Mammogram — left cranio-caudal. Patient age 38.
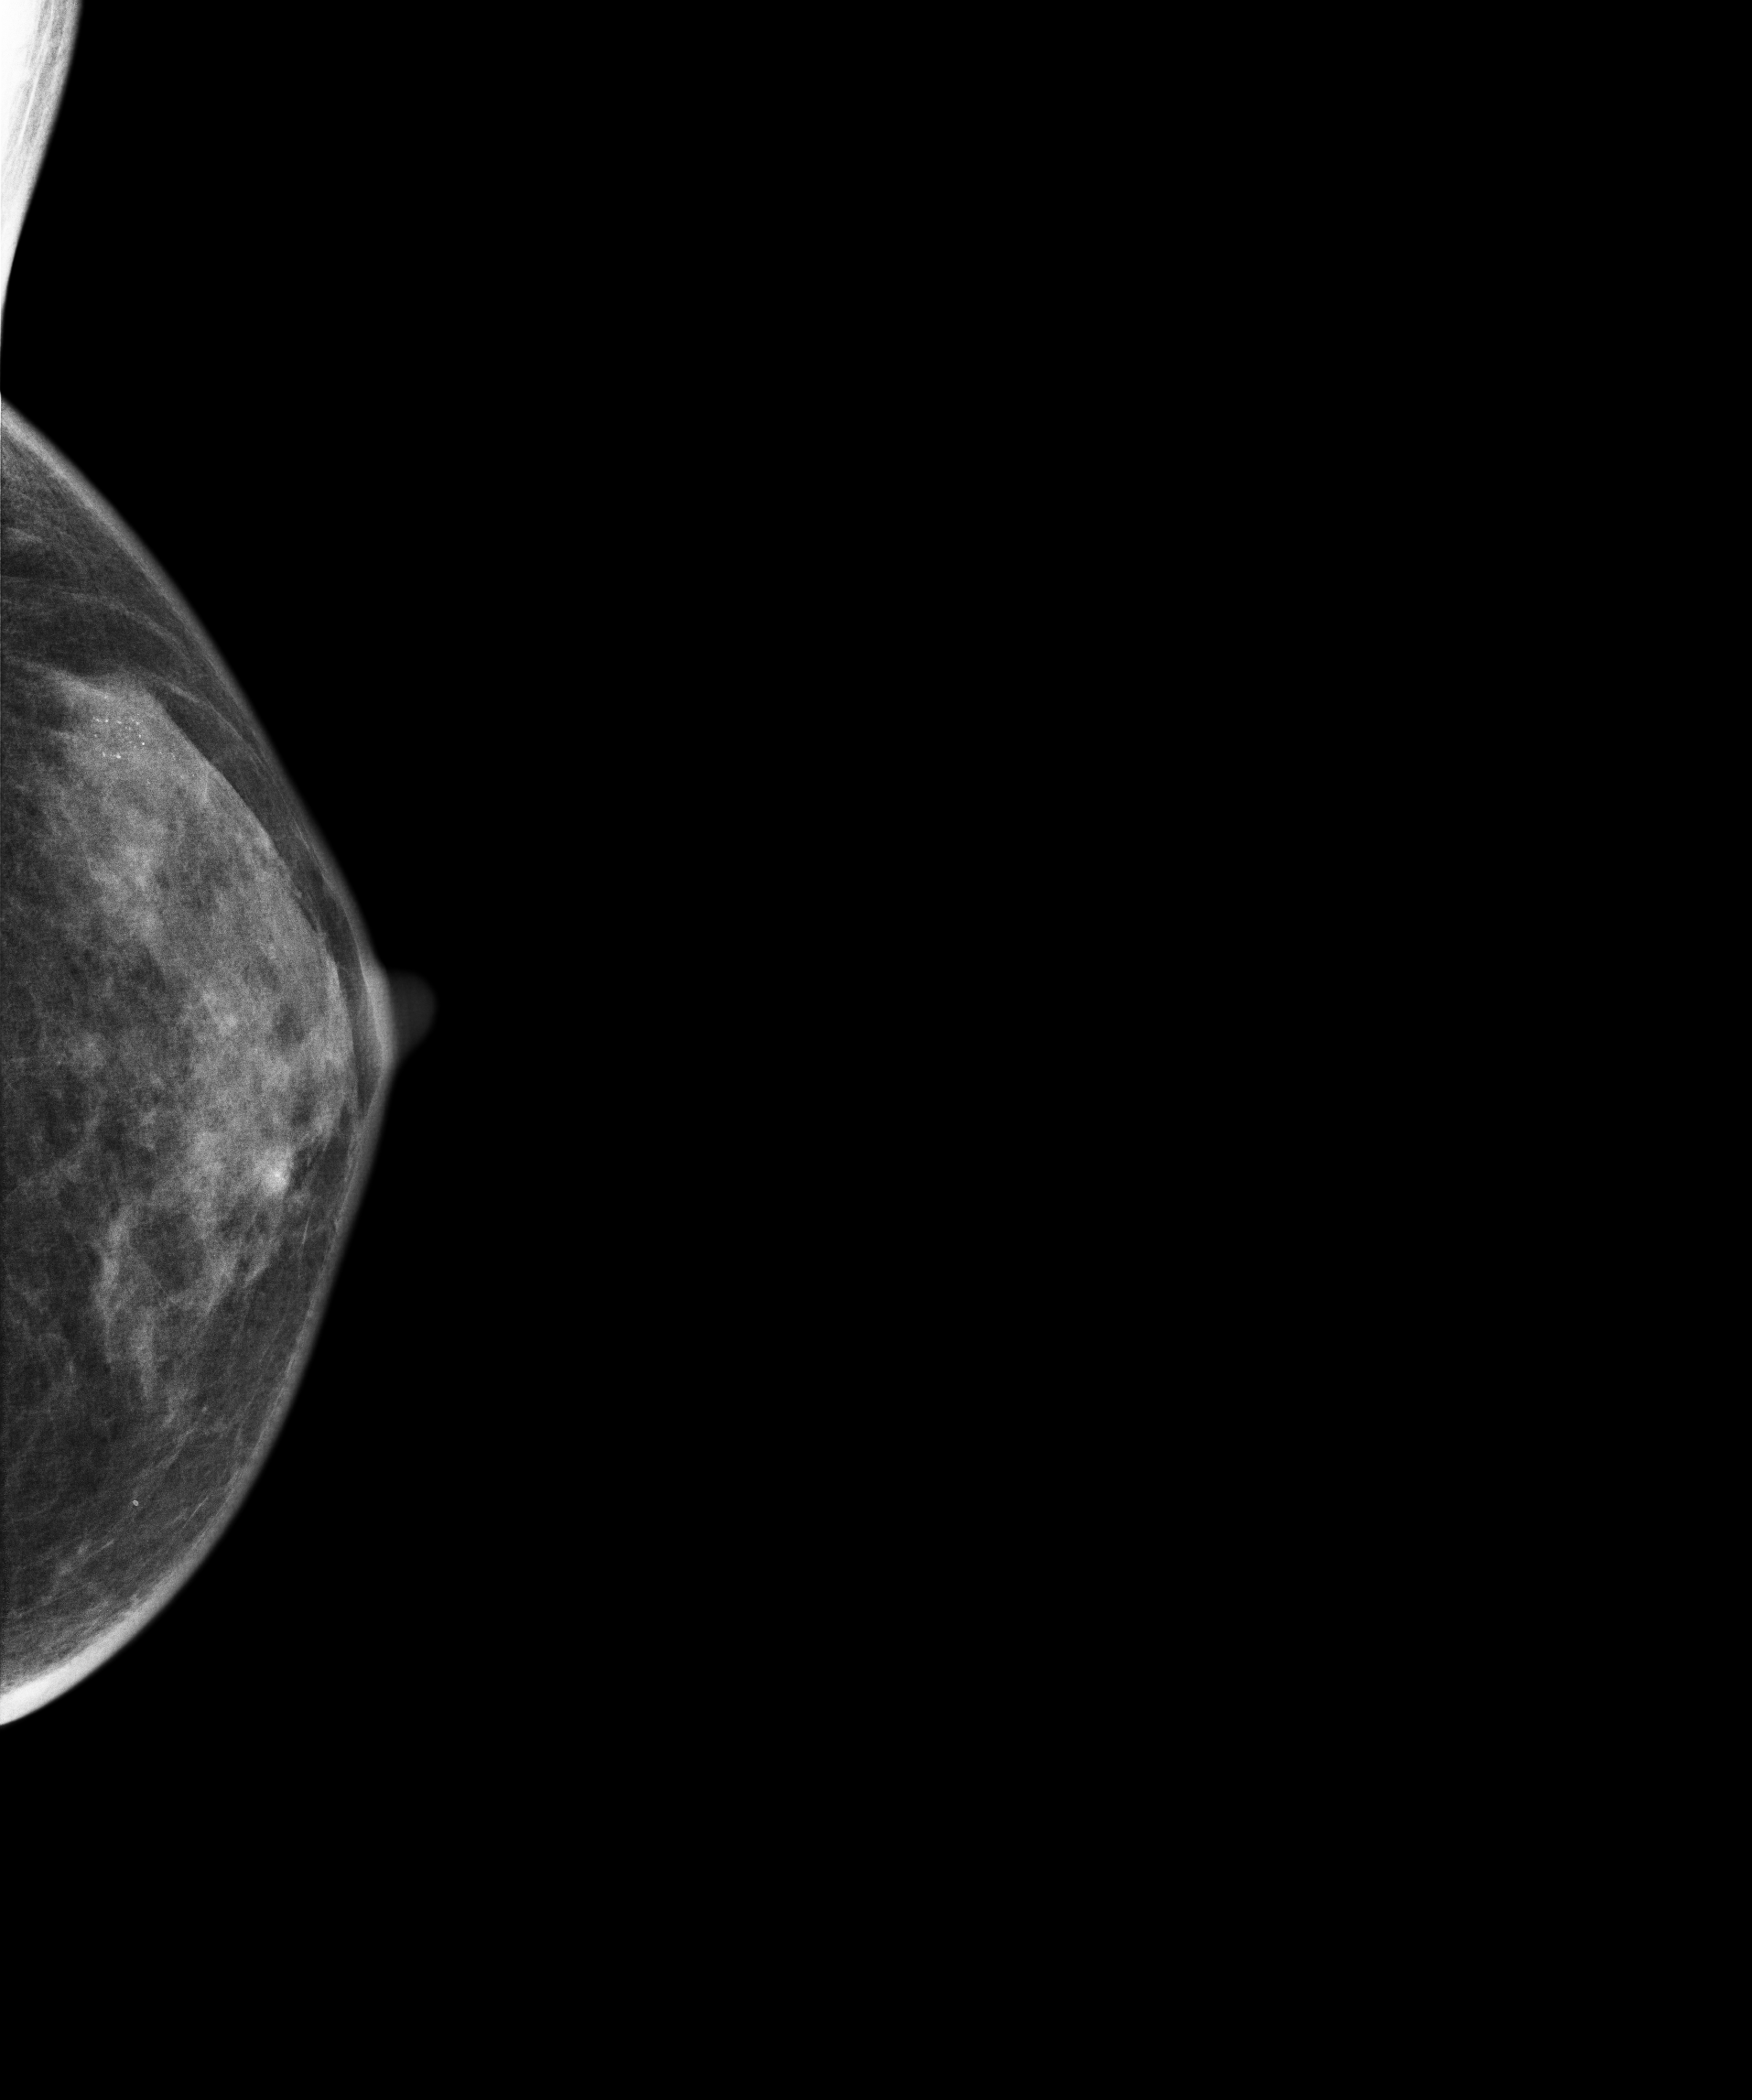
This breast has calcifications, biopsy-confirmed malignant.